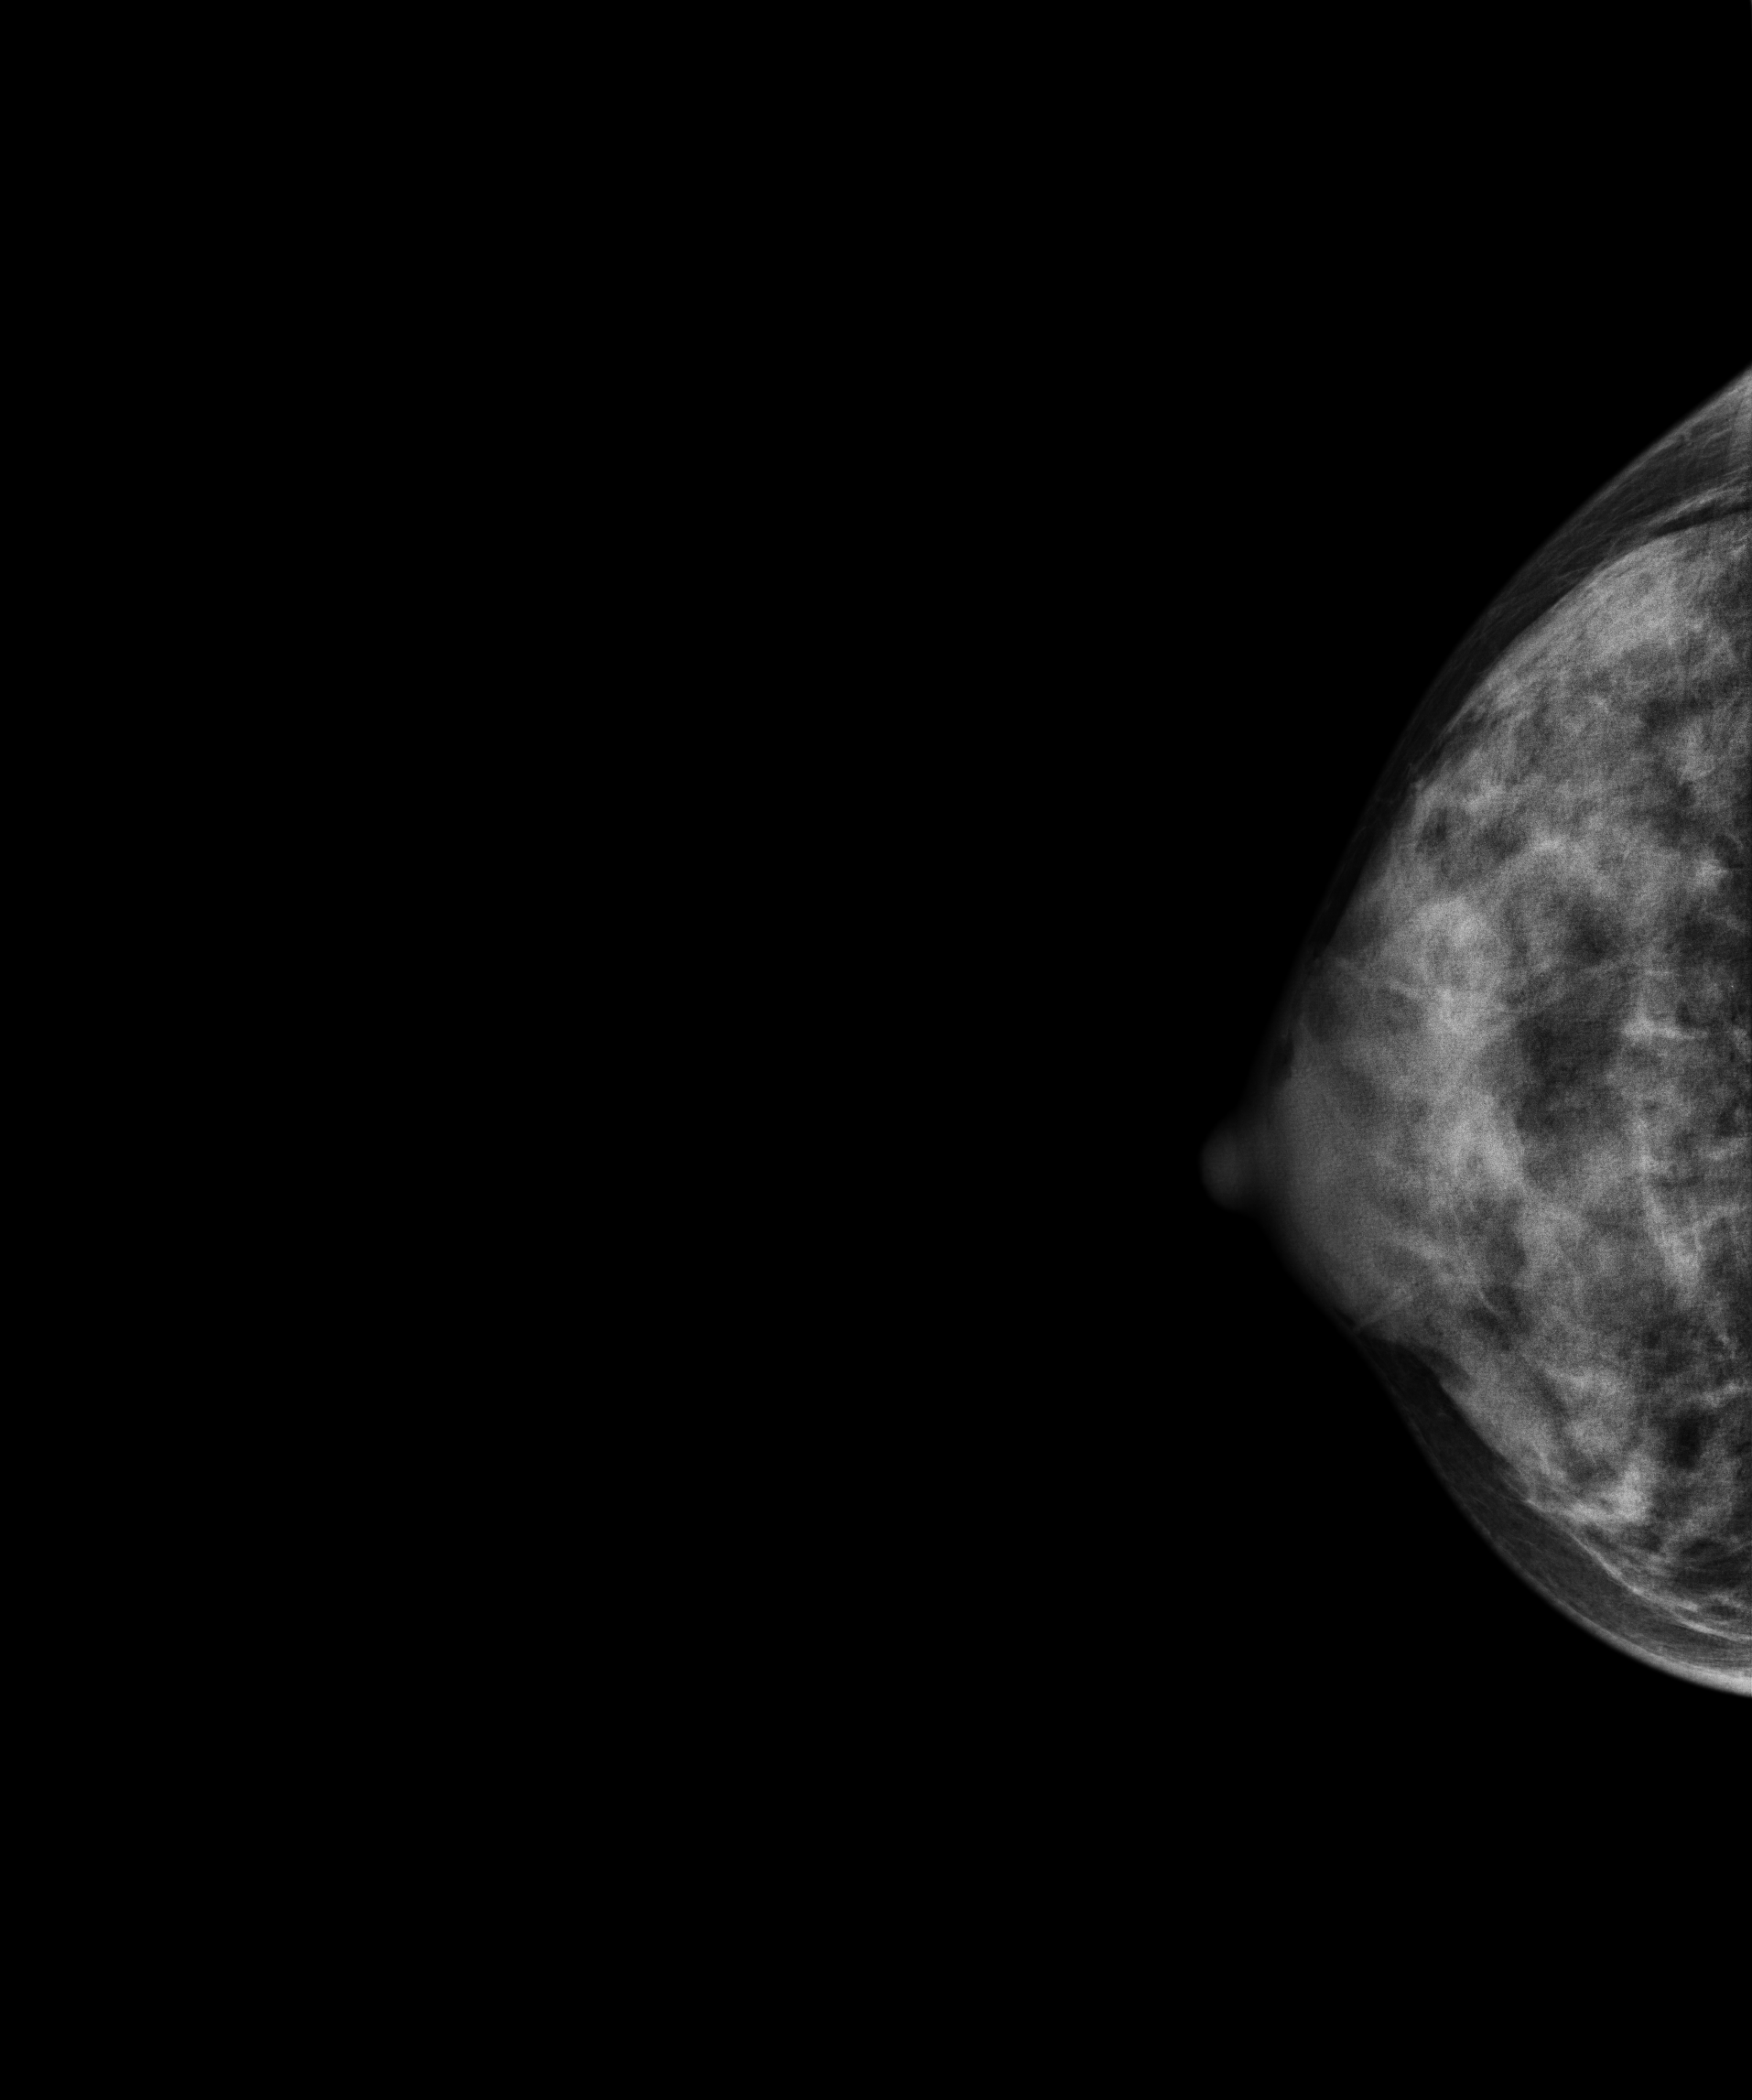
Digital mammography. Right breast, CC projection. 32 y/o patient.
This breast has a mass, biopsy-confirmed malignant.